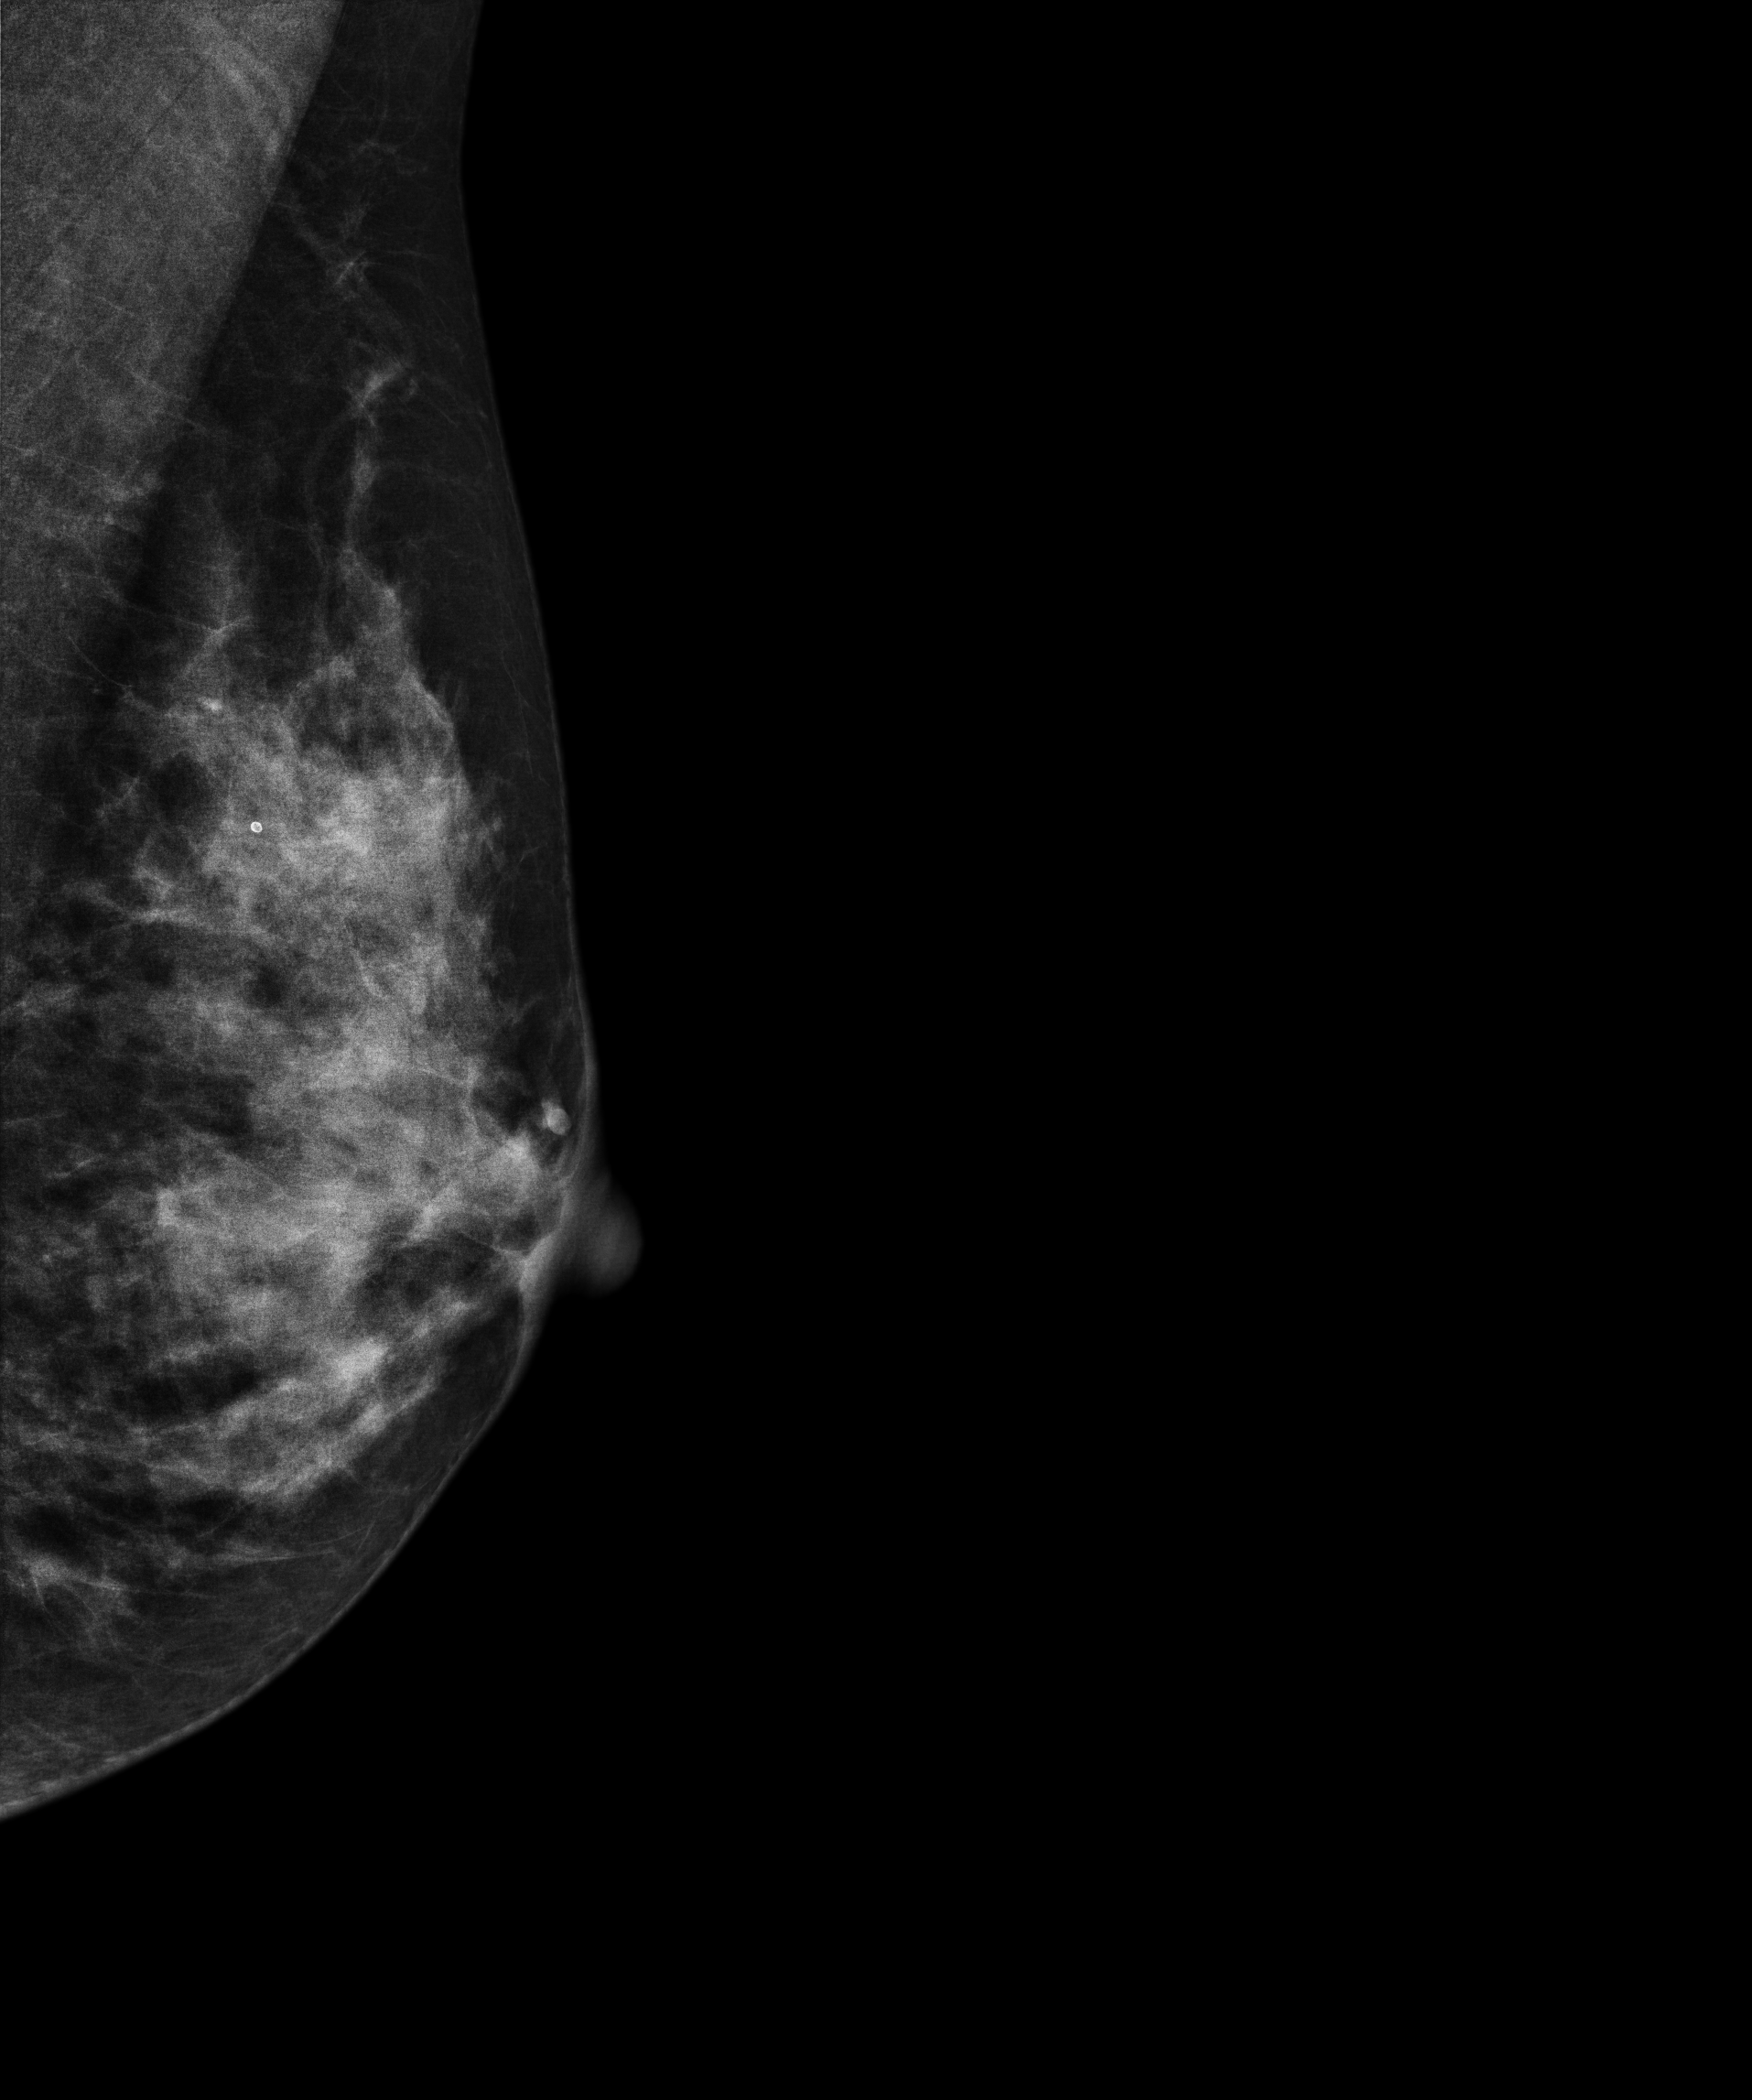
Digital mammography. Left breast, medio-lateral oblique projection. 34-year-old patient.
Contralateral breast — no documented abnormality on this side.